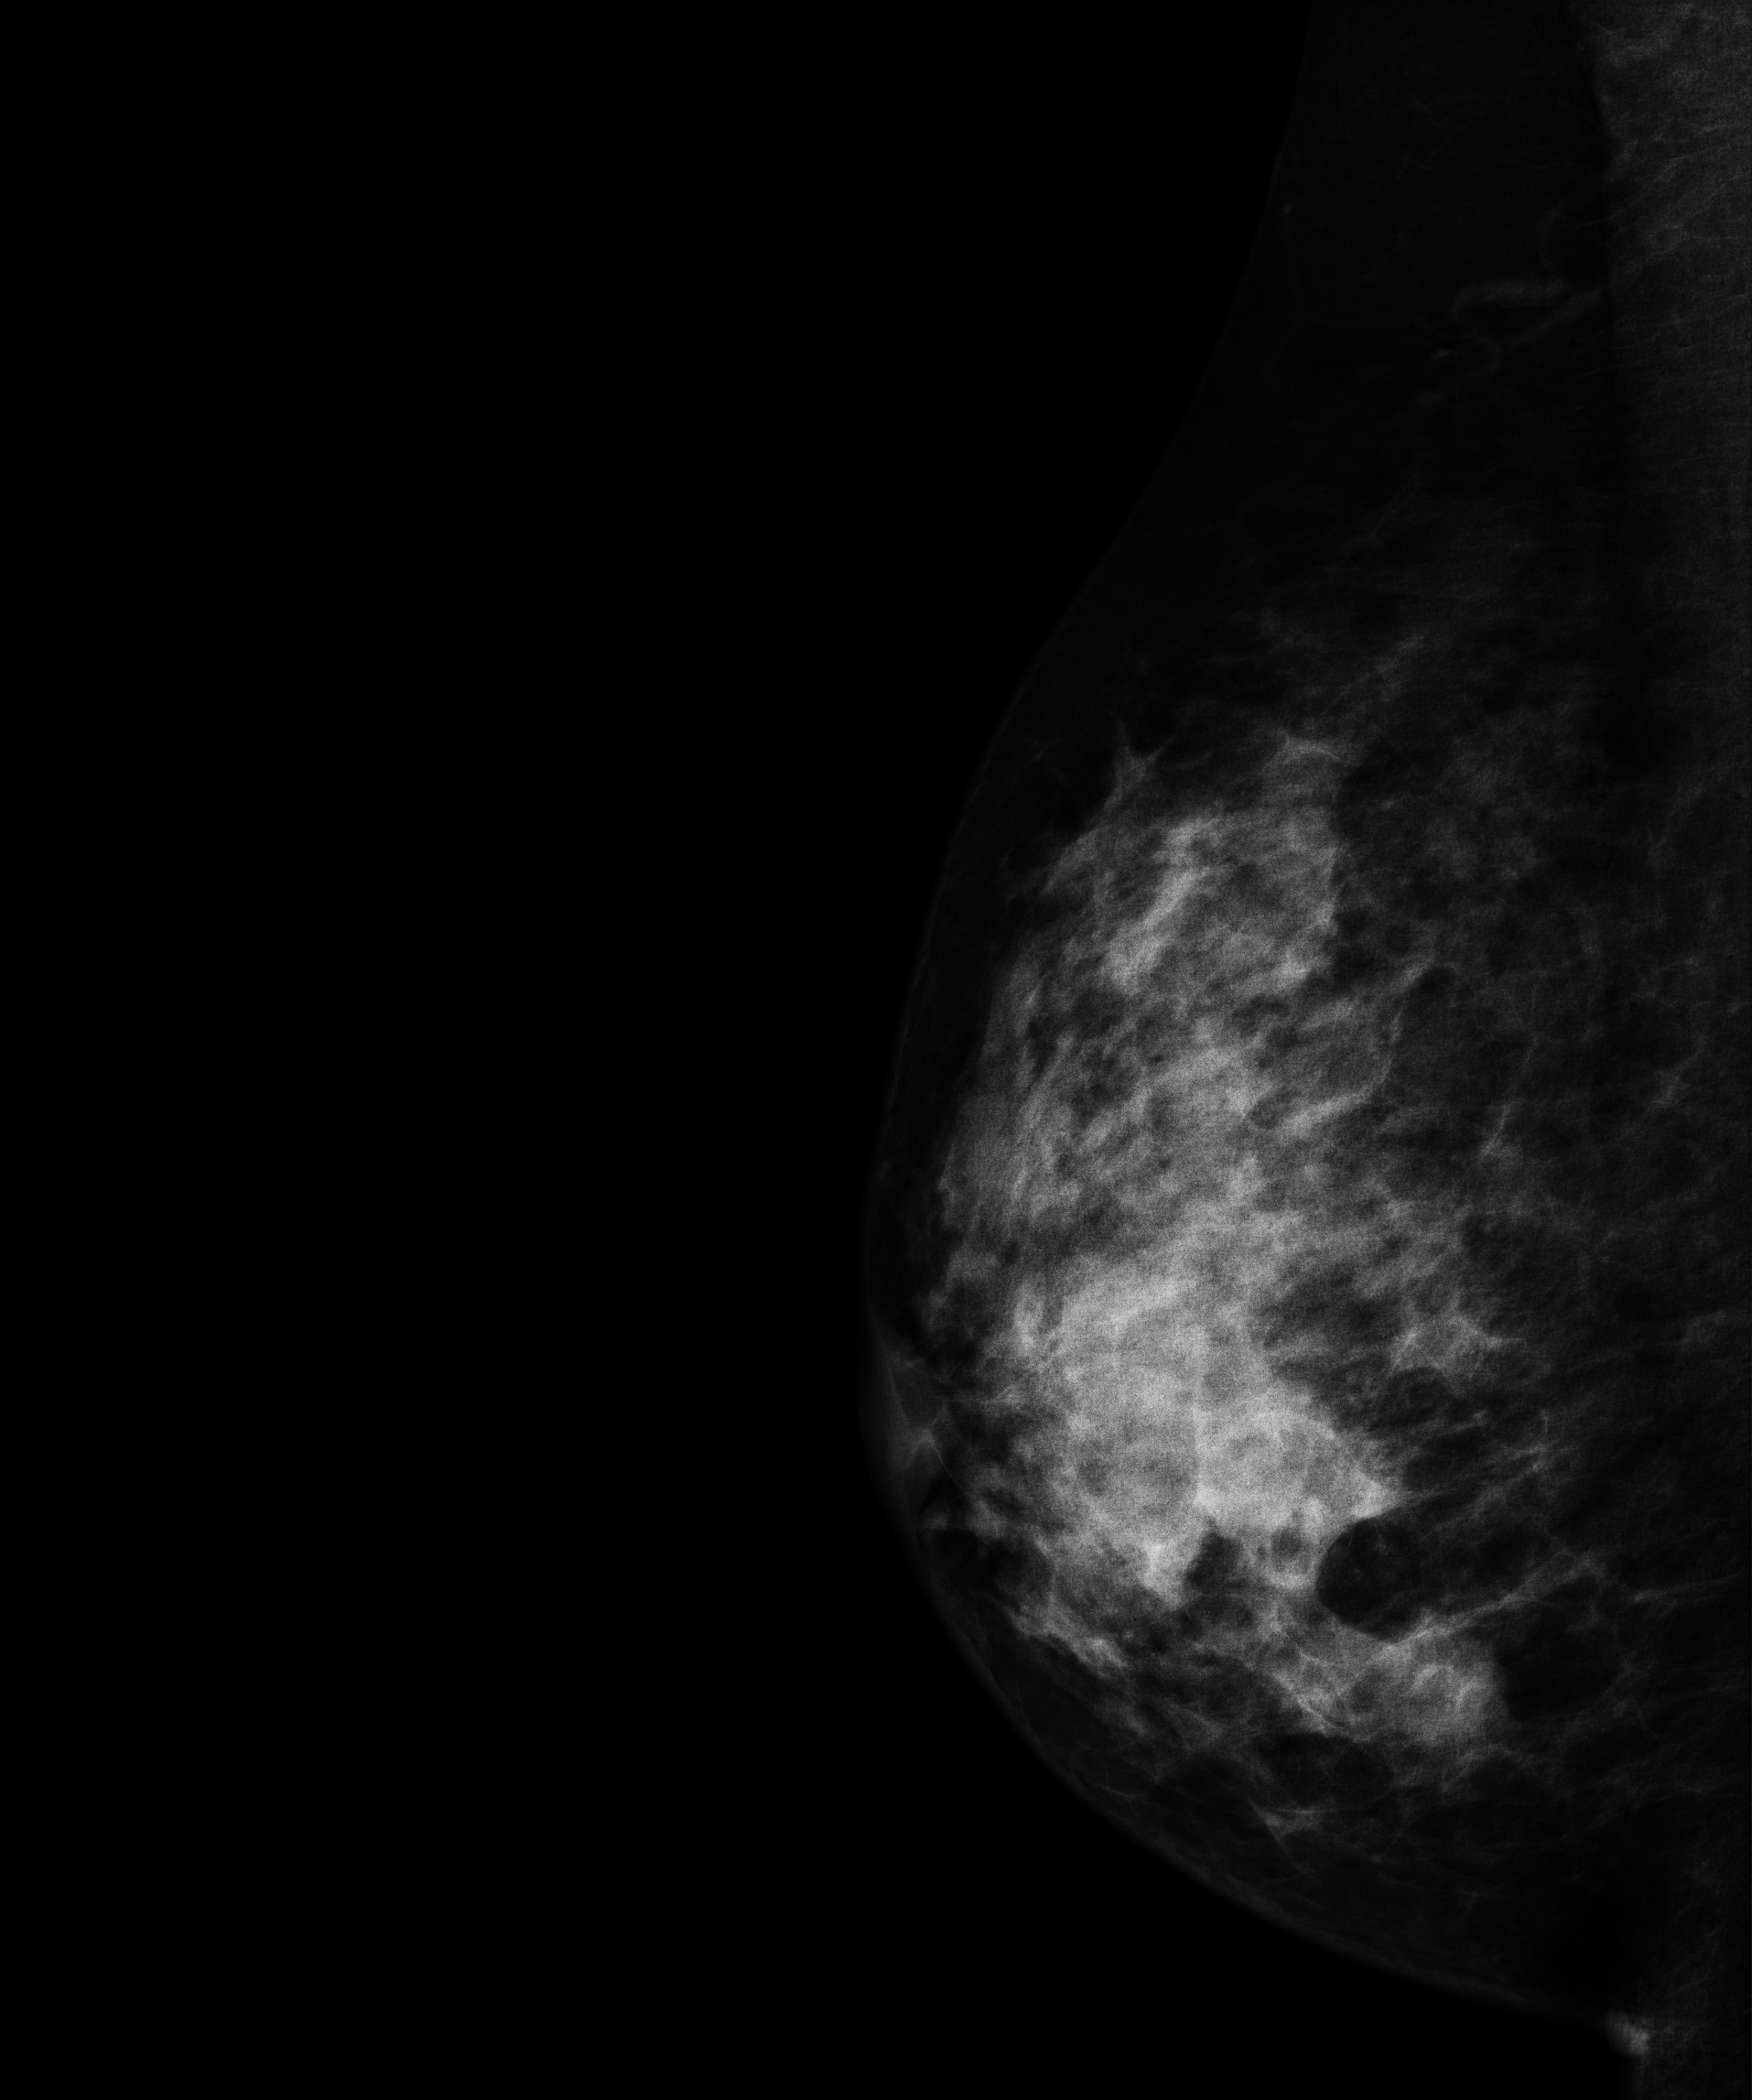
Right-breast mammogram, cranio-caudal. 42 y/o patient.
This breast has a mass, pathology-confirmed malignant. Molecular subtype: HER2-enriched.